Mammogram — left CC. Patient age 39.
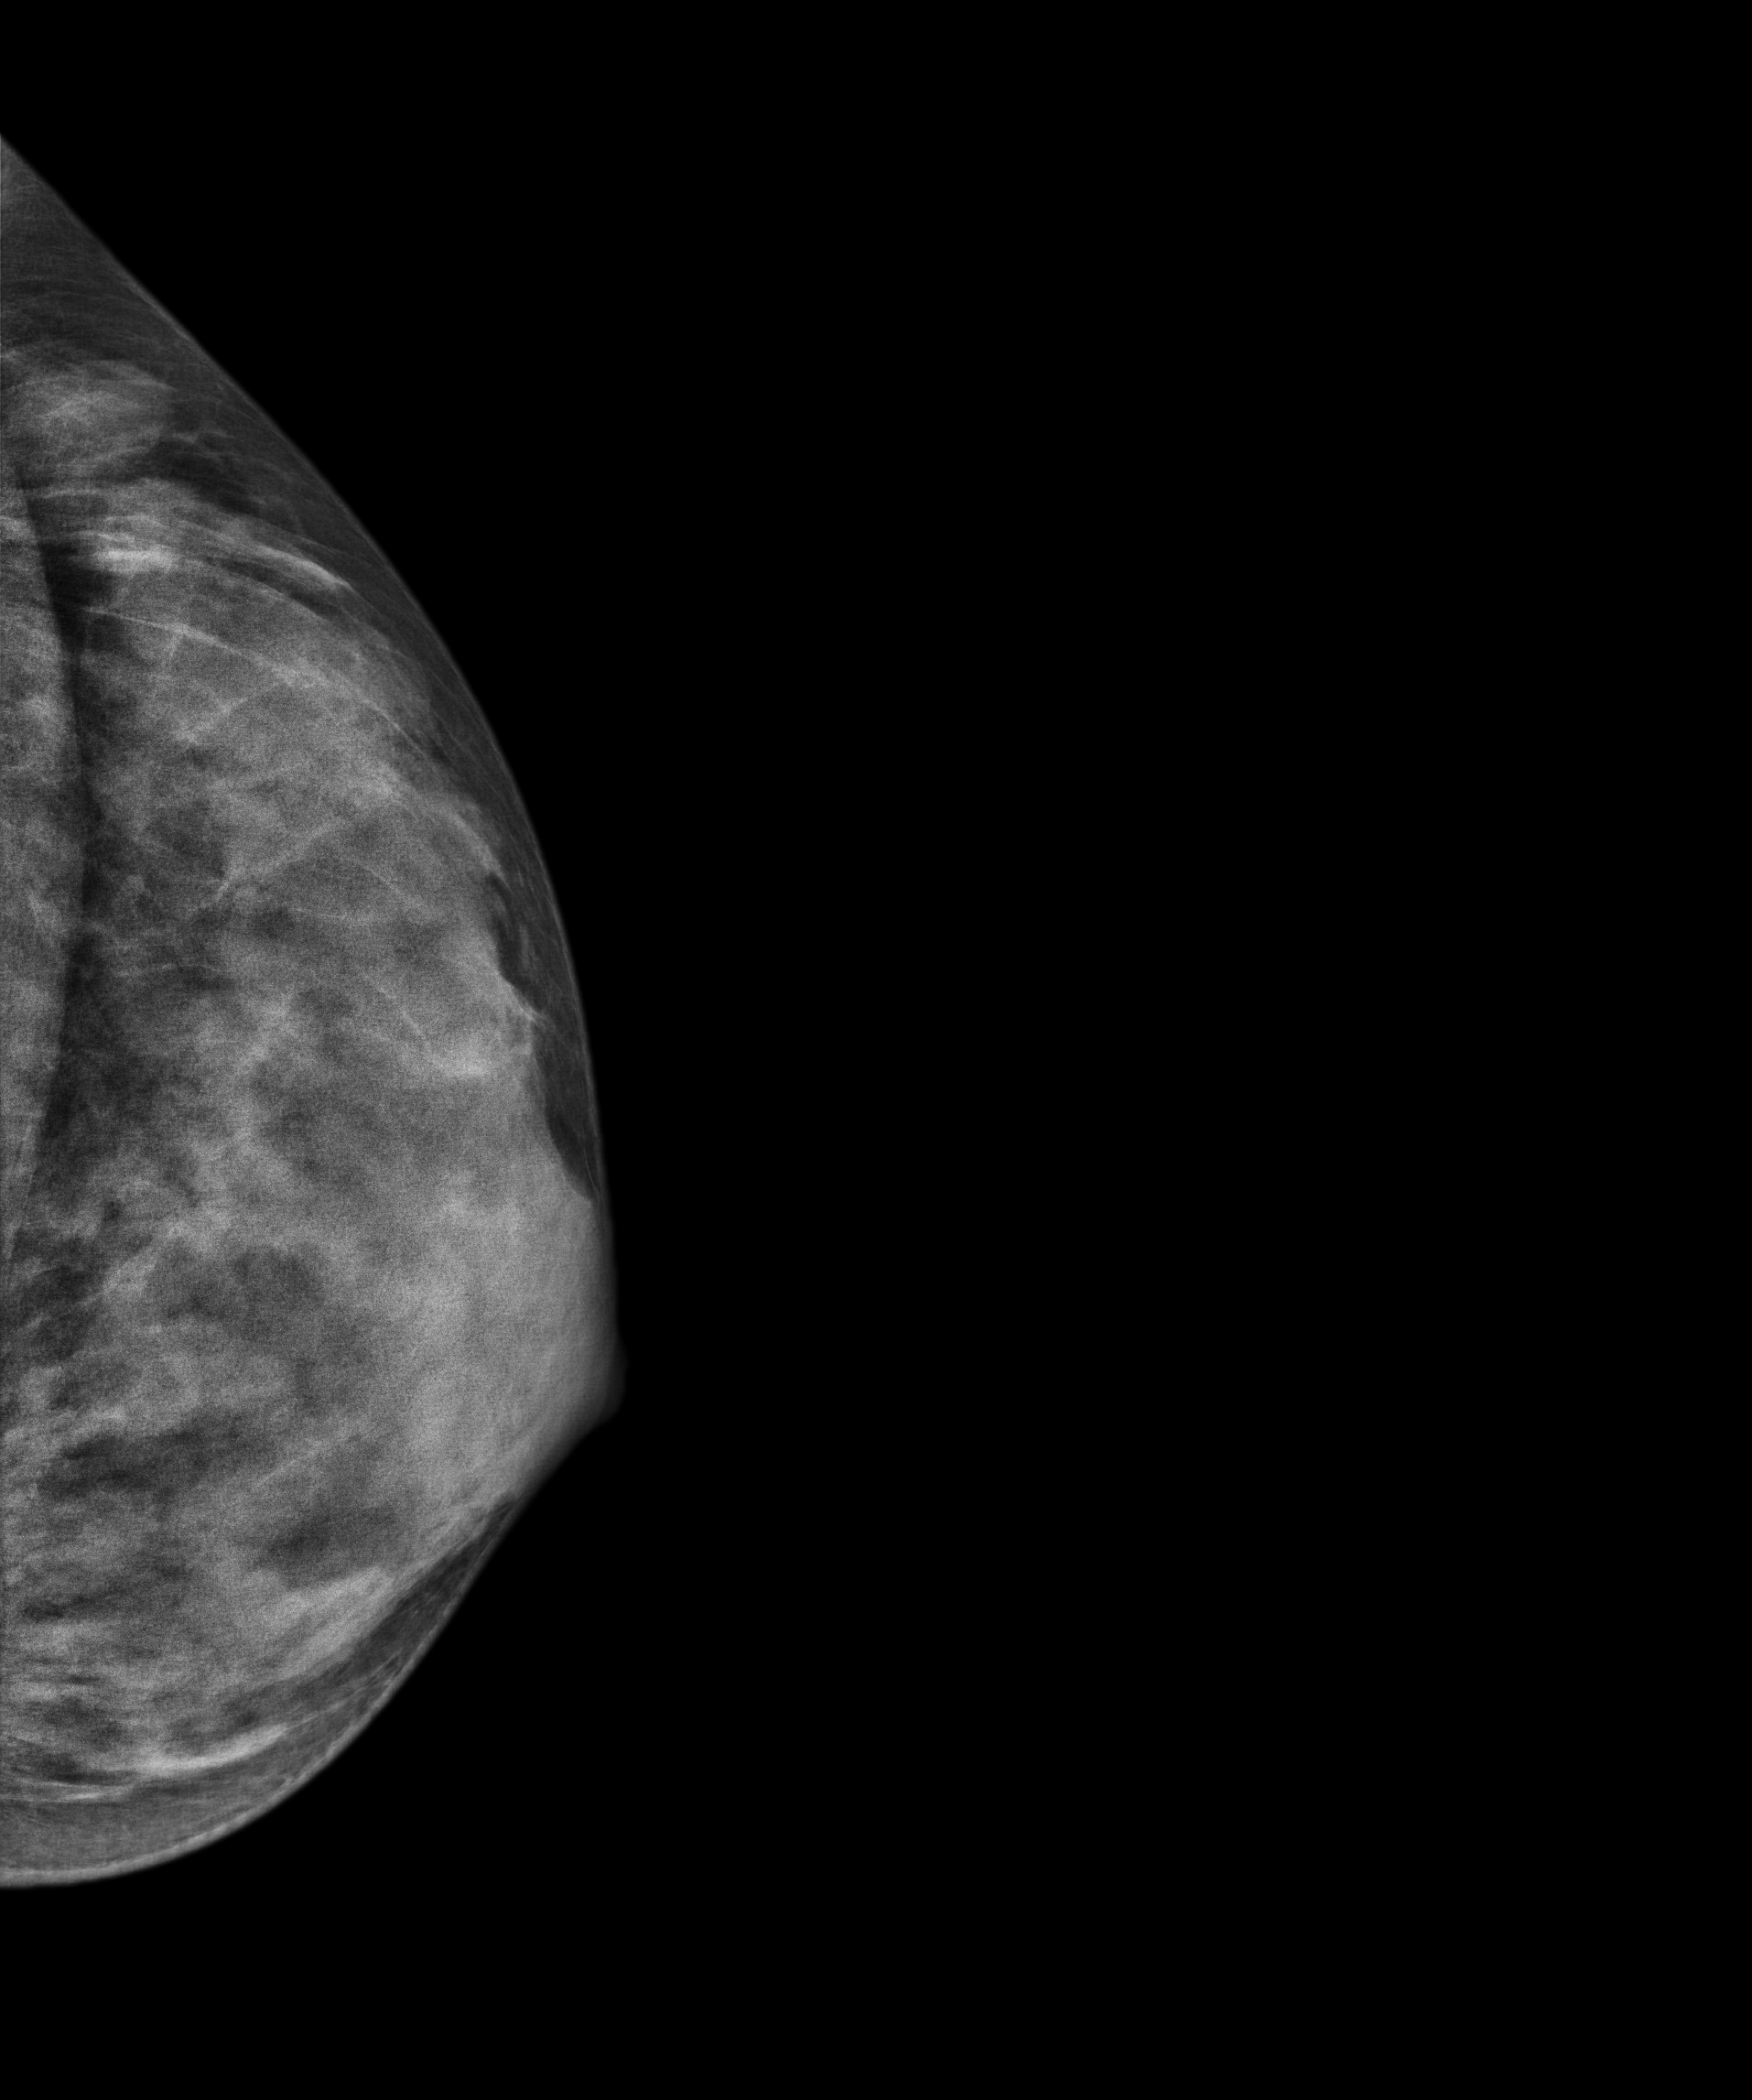
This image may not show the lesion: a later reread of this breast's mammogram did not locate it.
This breast has a mass, biopsy-proven benign.